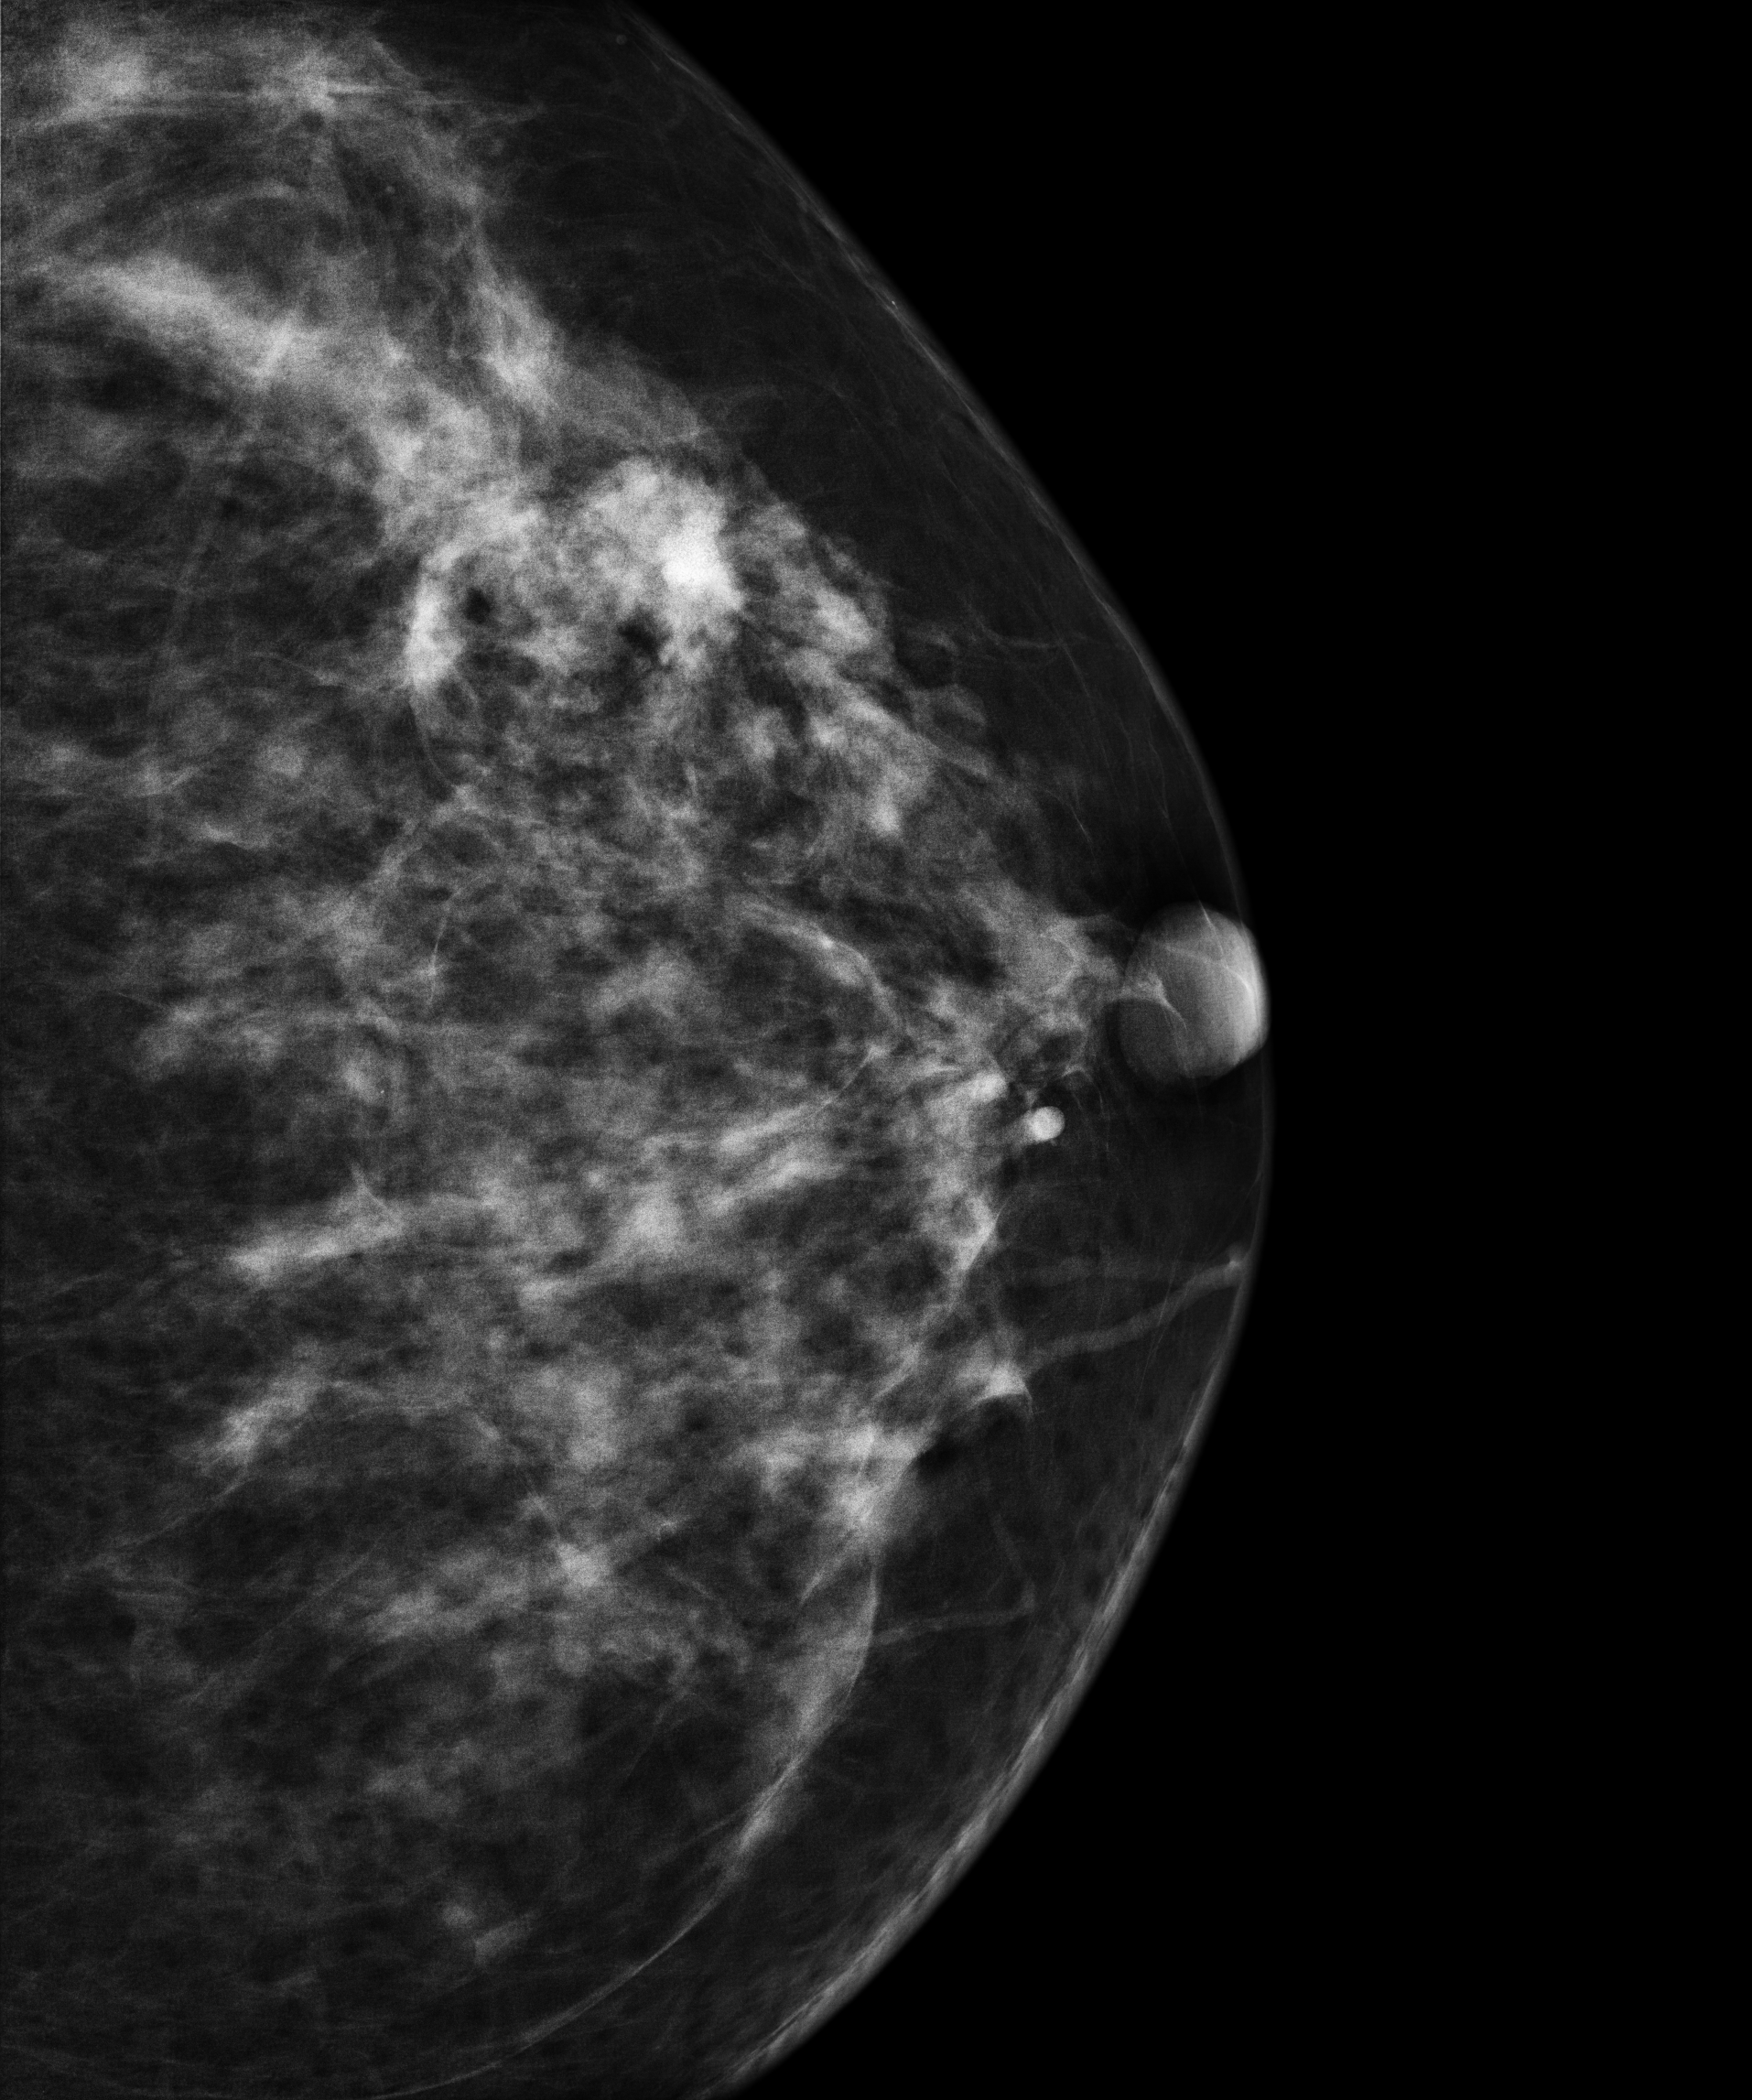
Digital mammography. Left breast, cranio-caudal projection. 45 y/o patient.
This breast has a mass, pathology-confirmed malignant. Molecular subtype: luminal B.